Mammogram — right CC. 65 y/o patient.
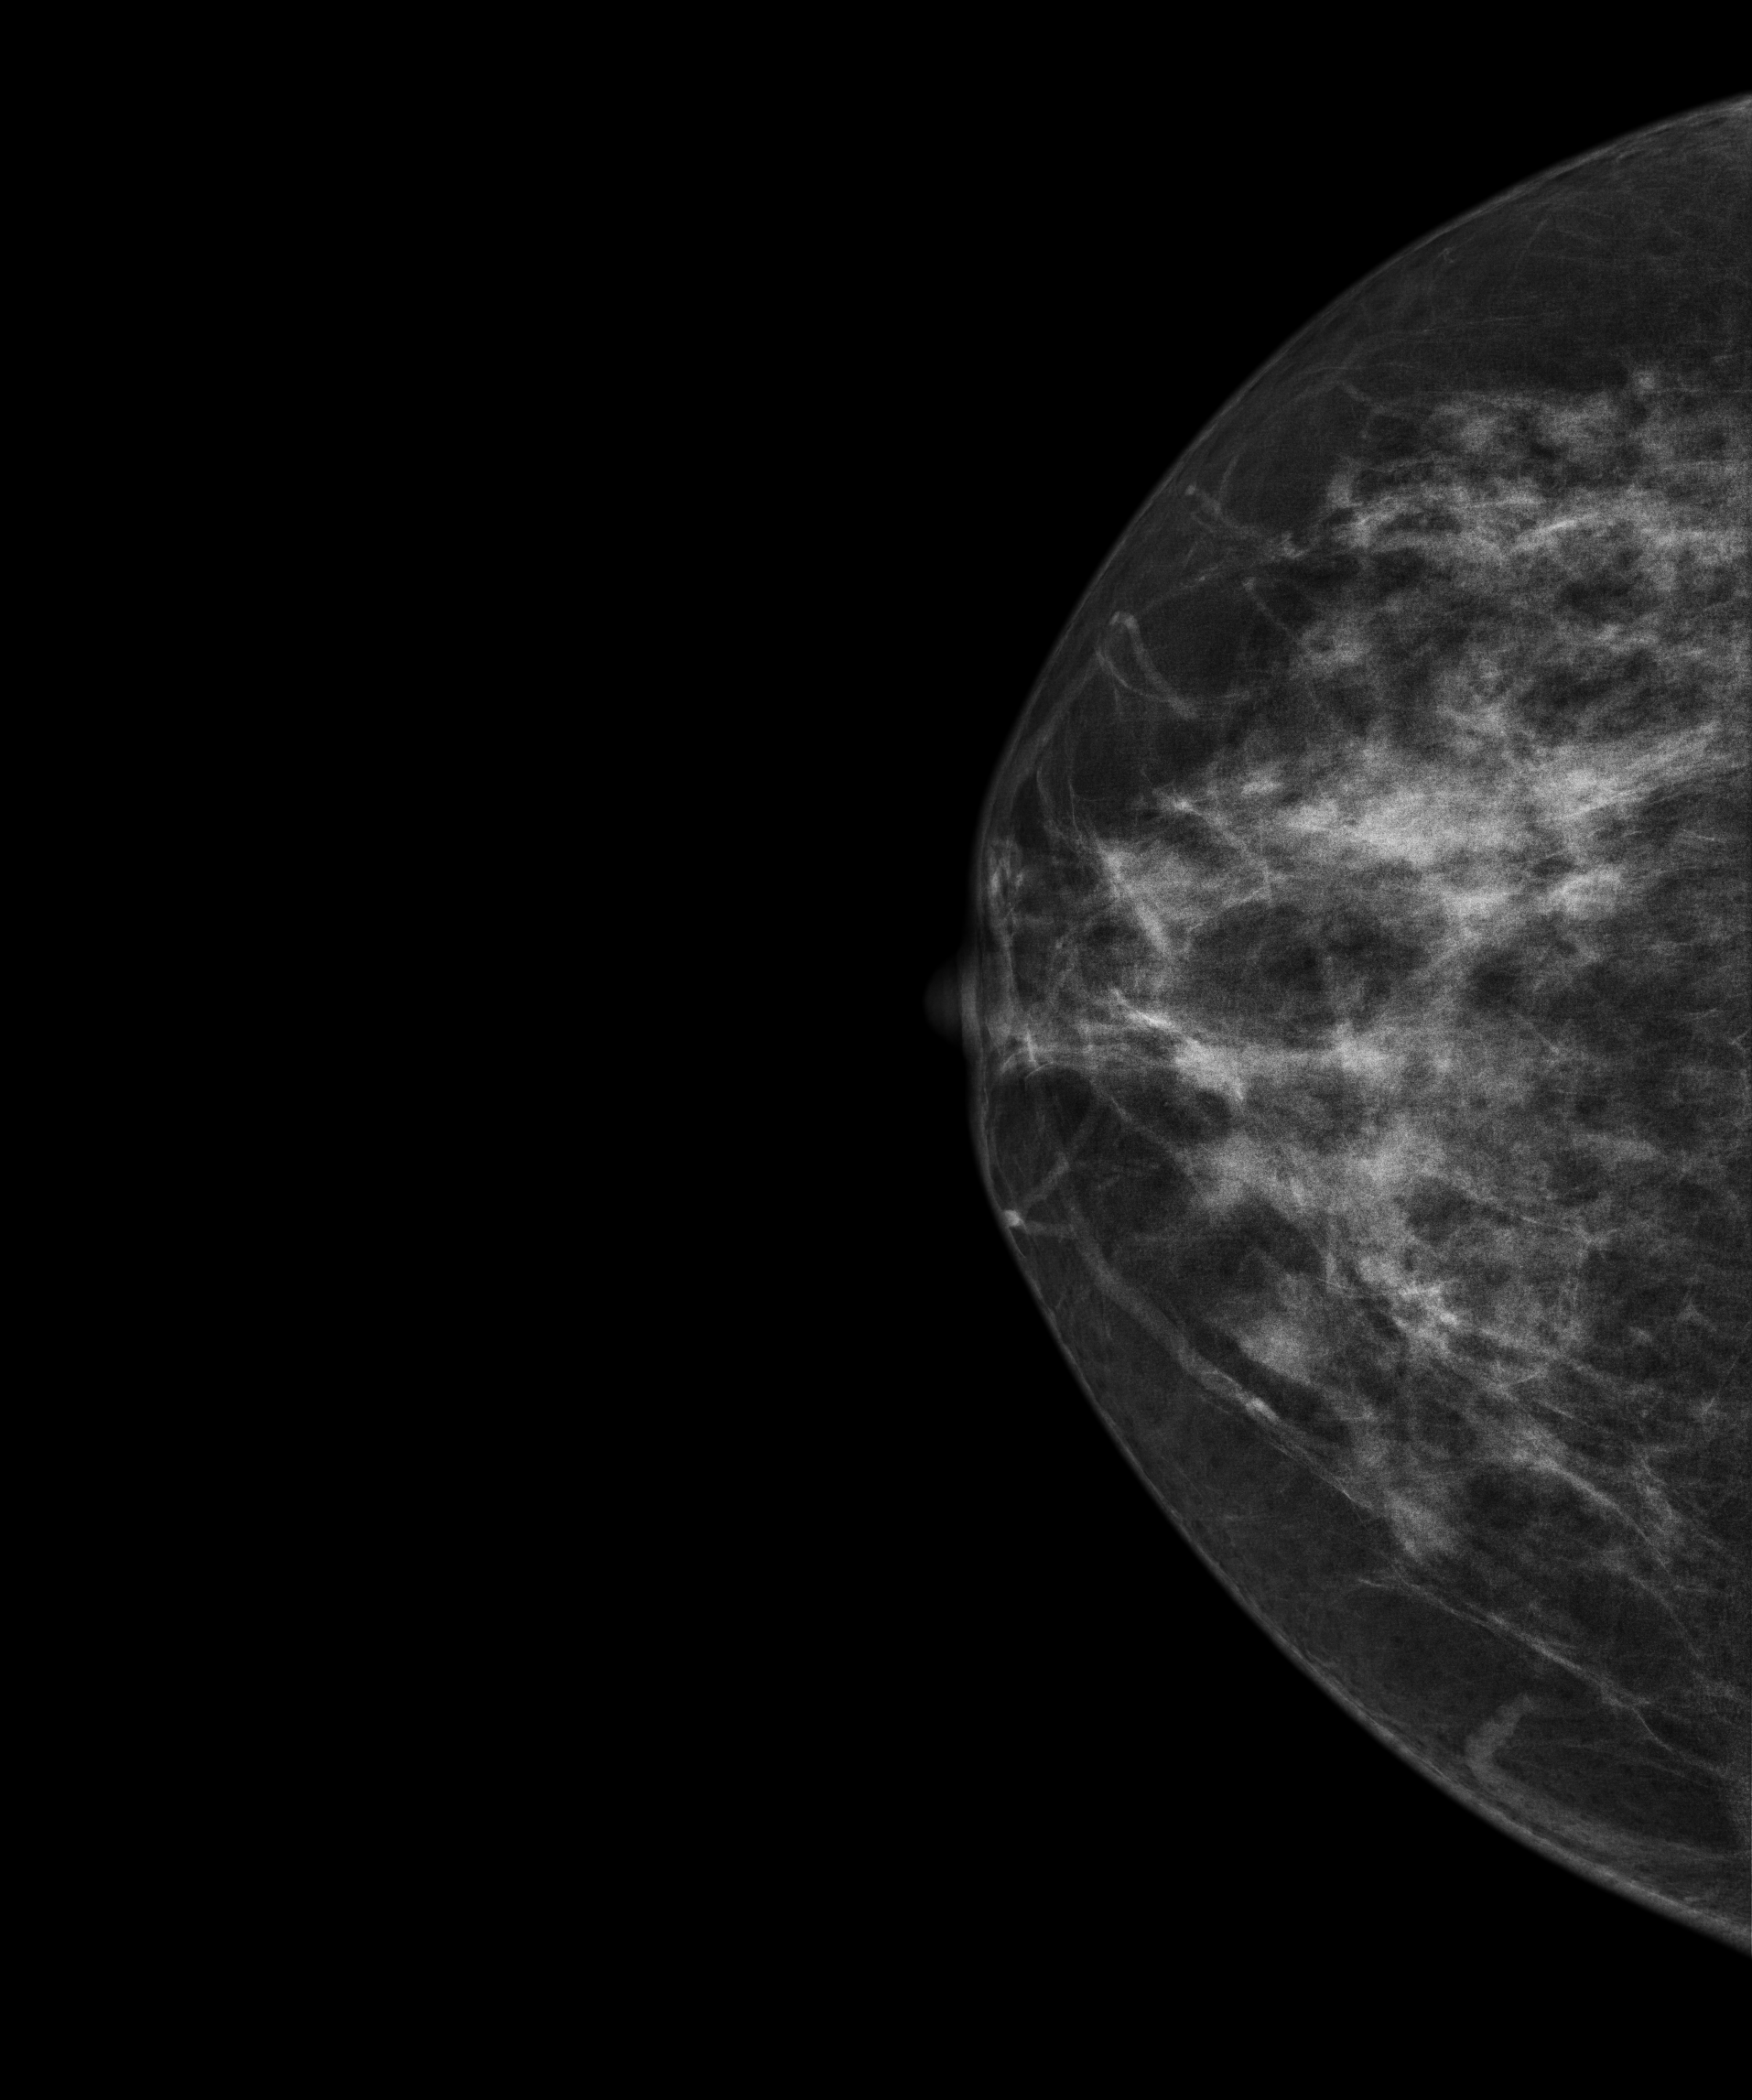
Contralateral breast — no documented abnormality on this side.